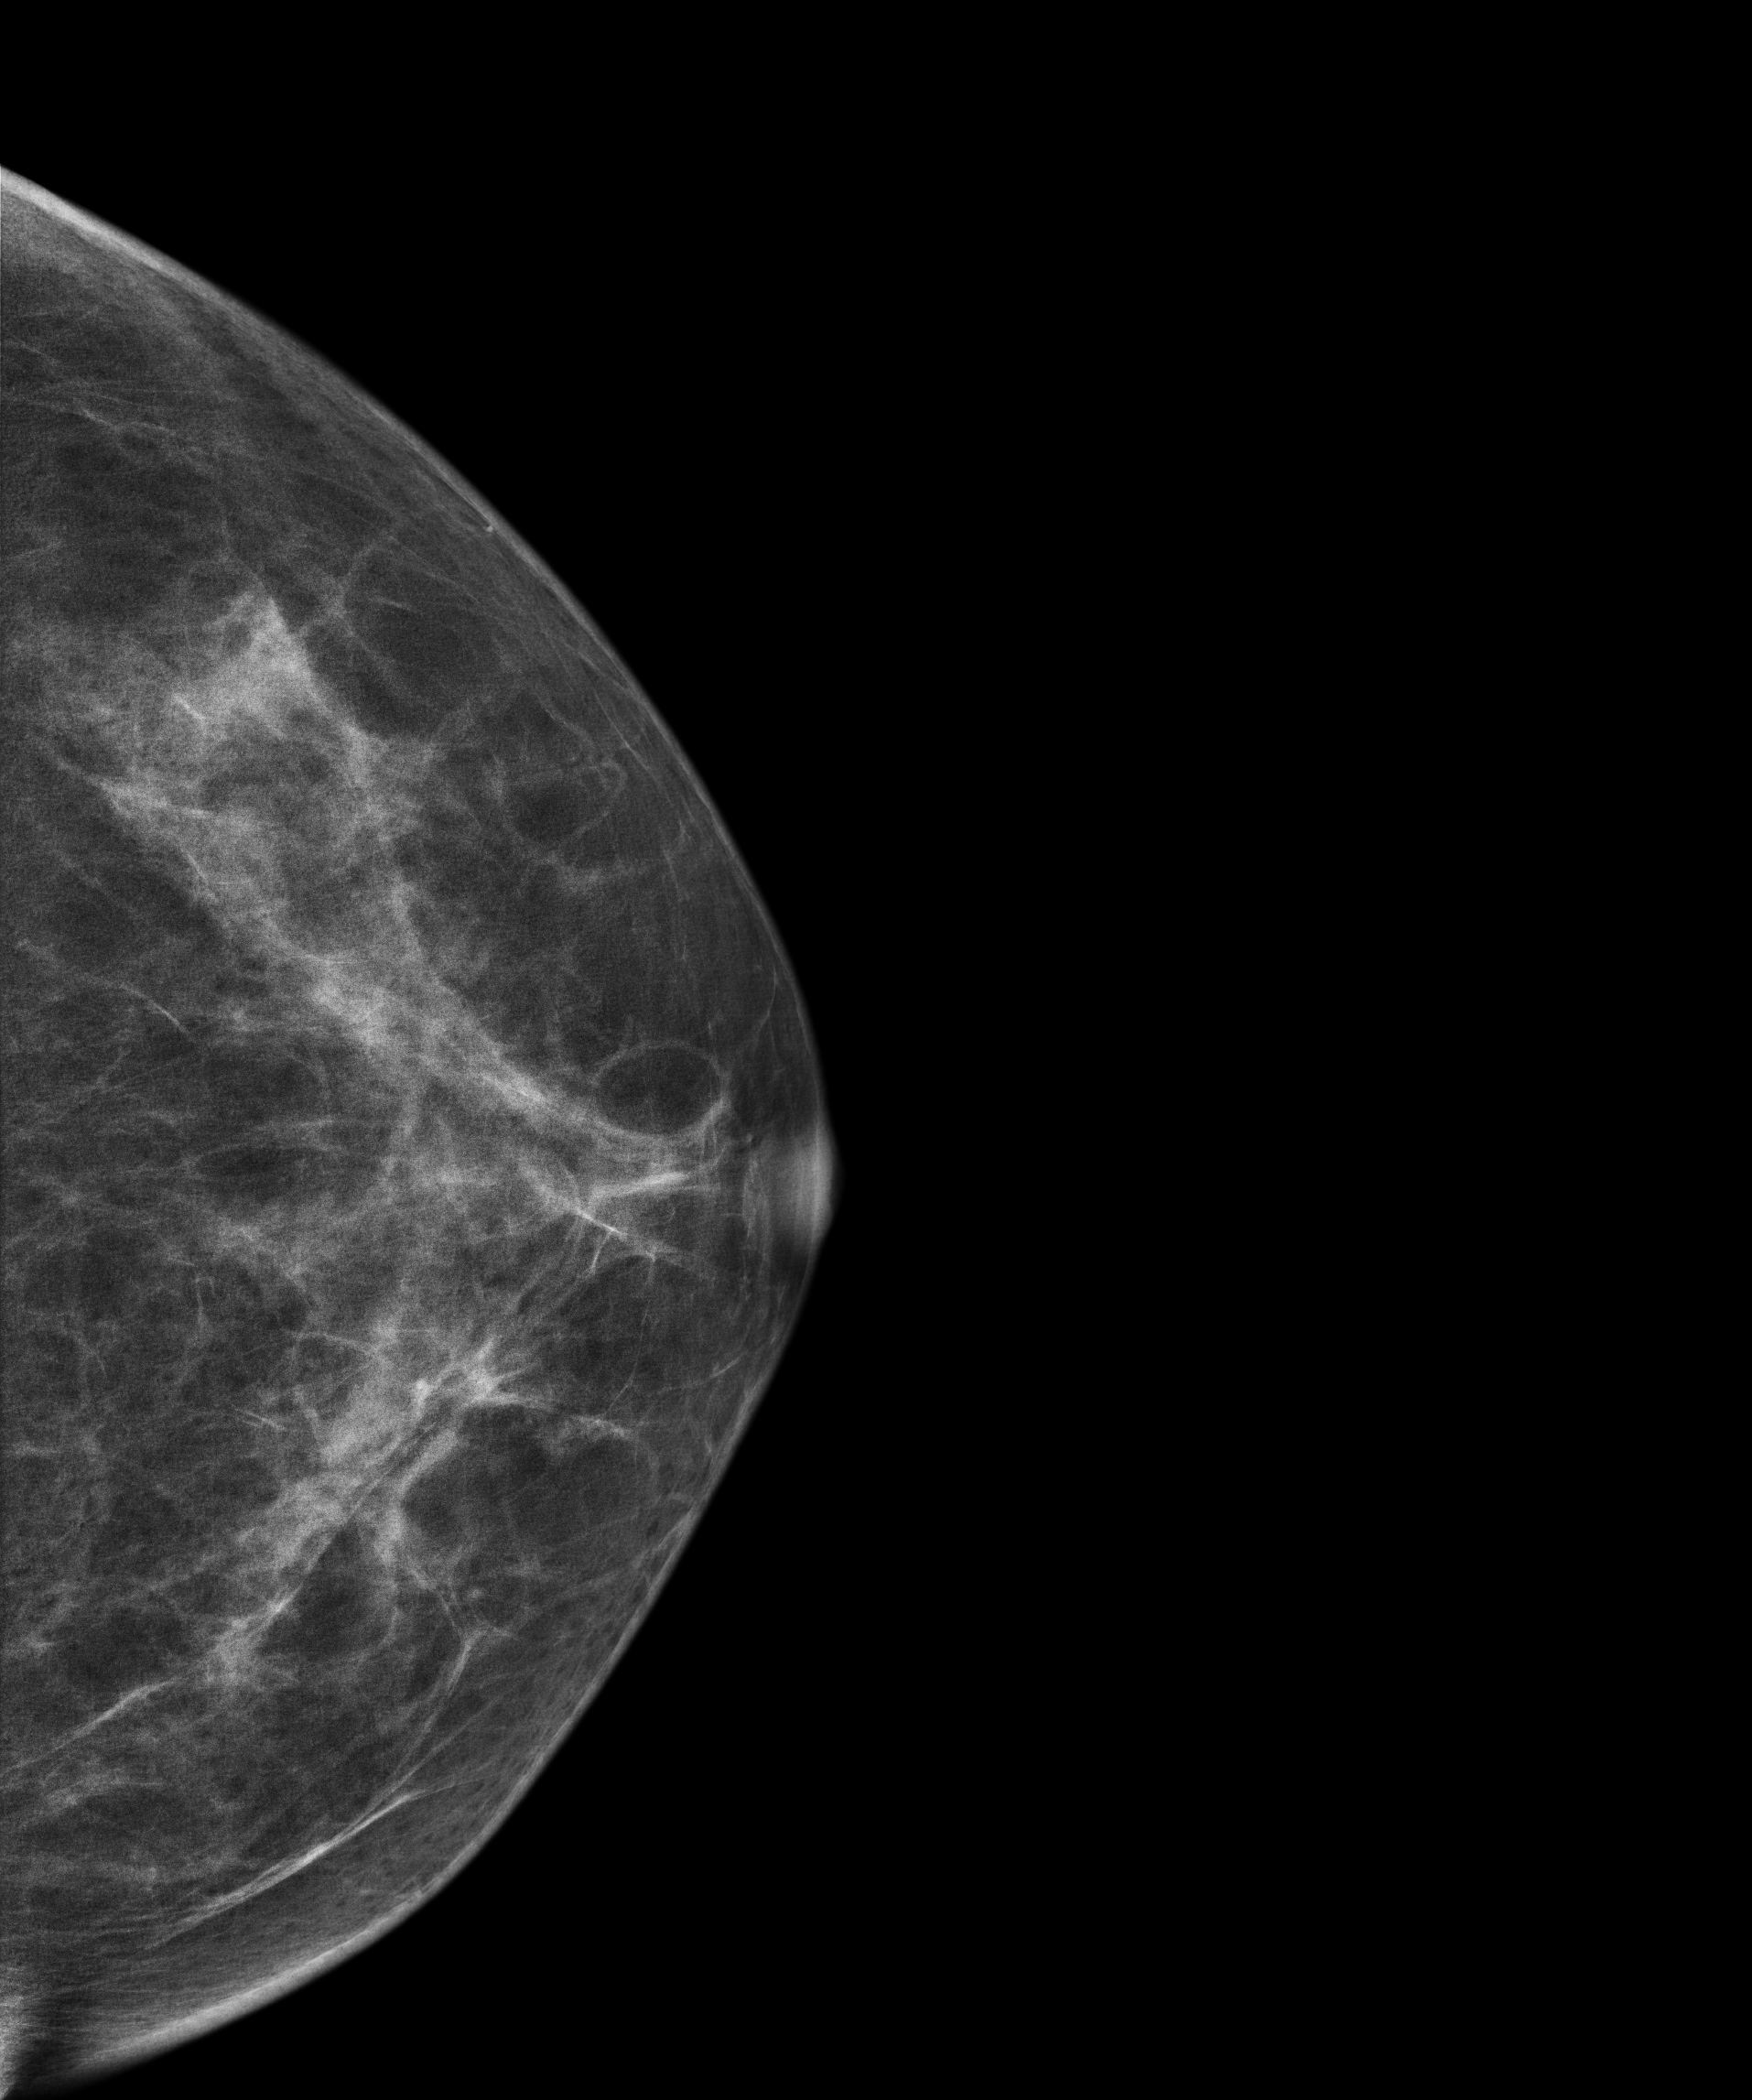
Left-breast mammogram, CC. 43-year-old patient.
Contralateral breast — no documented abnormality on this side.